Mammogram — right MLO. Patient age 32.
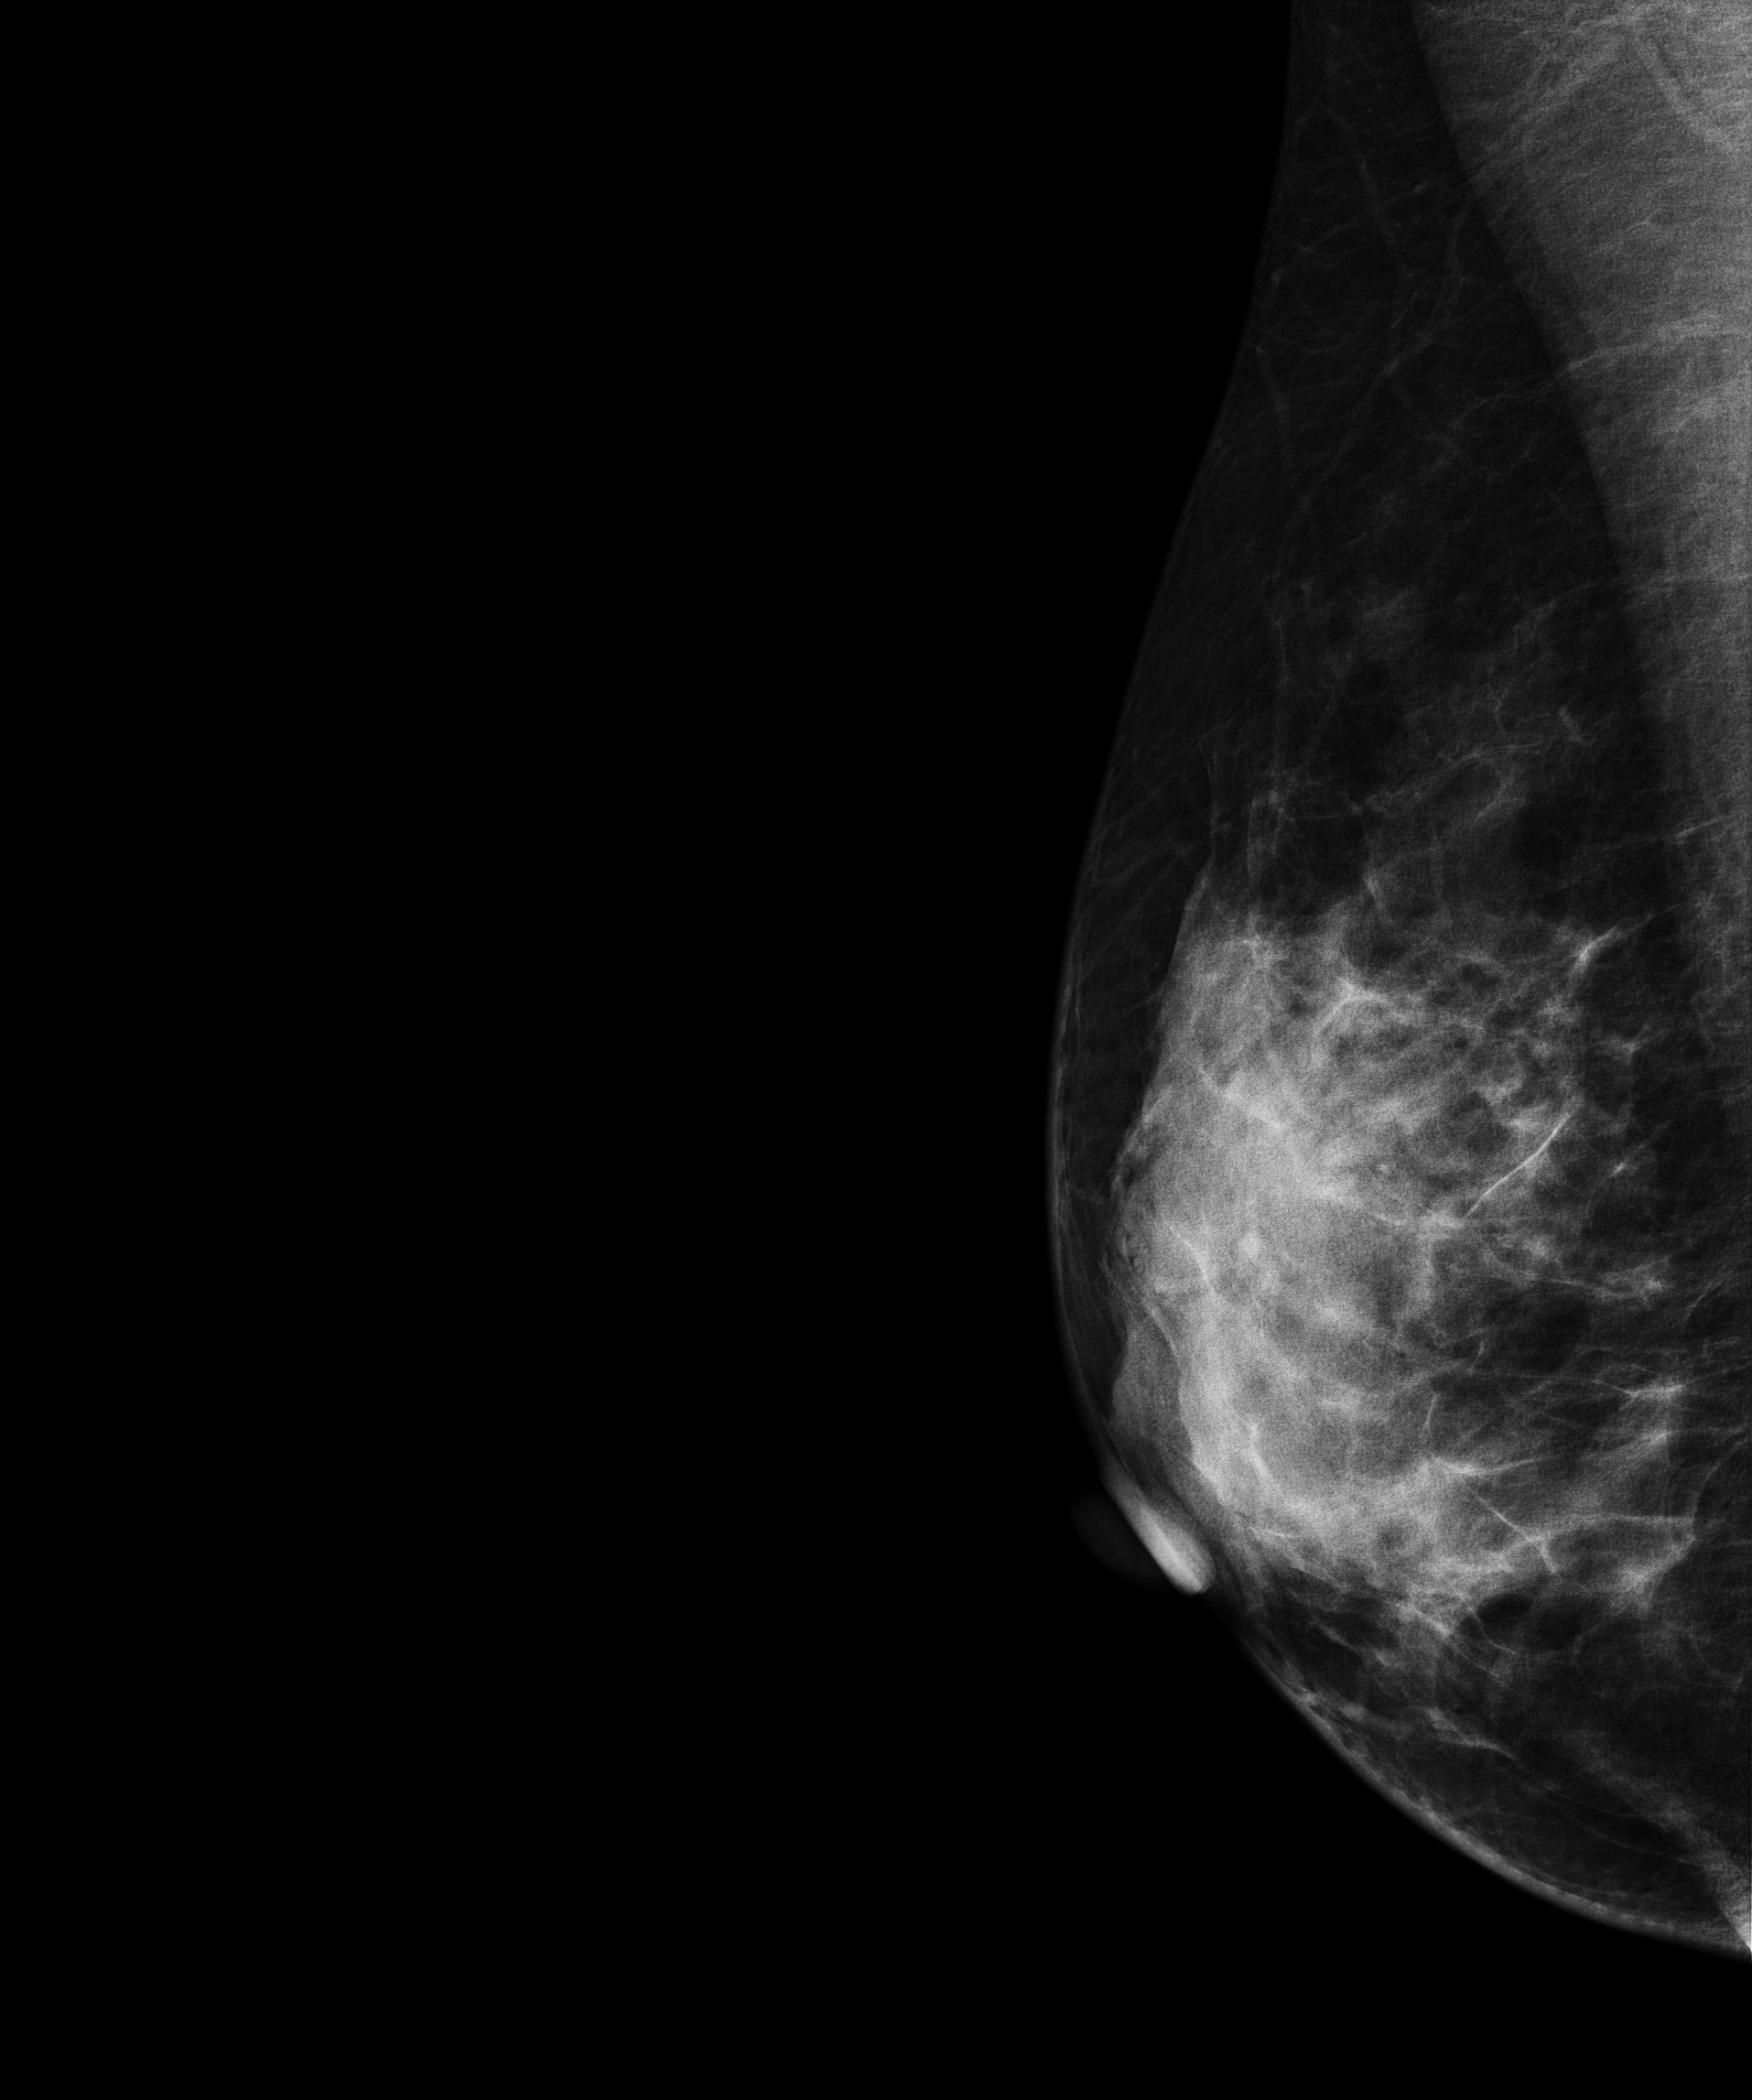
Contralateral breast — no documented abnormality on this side.